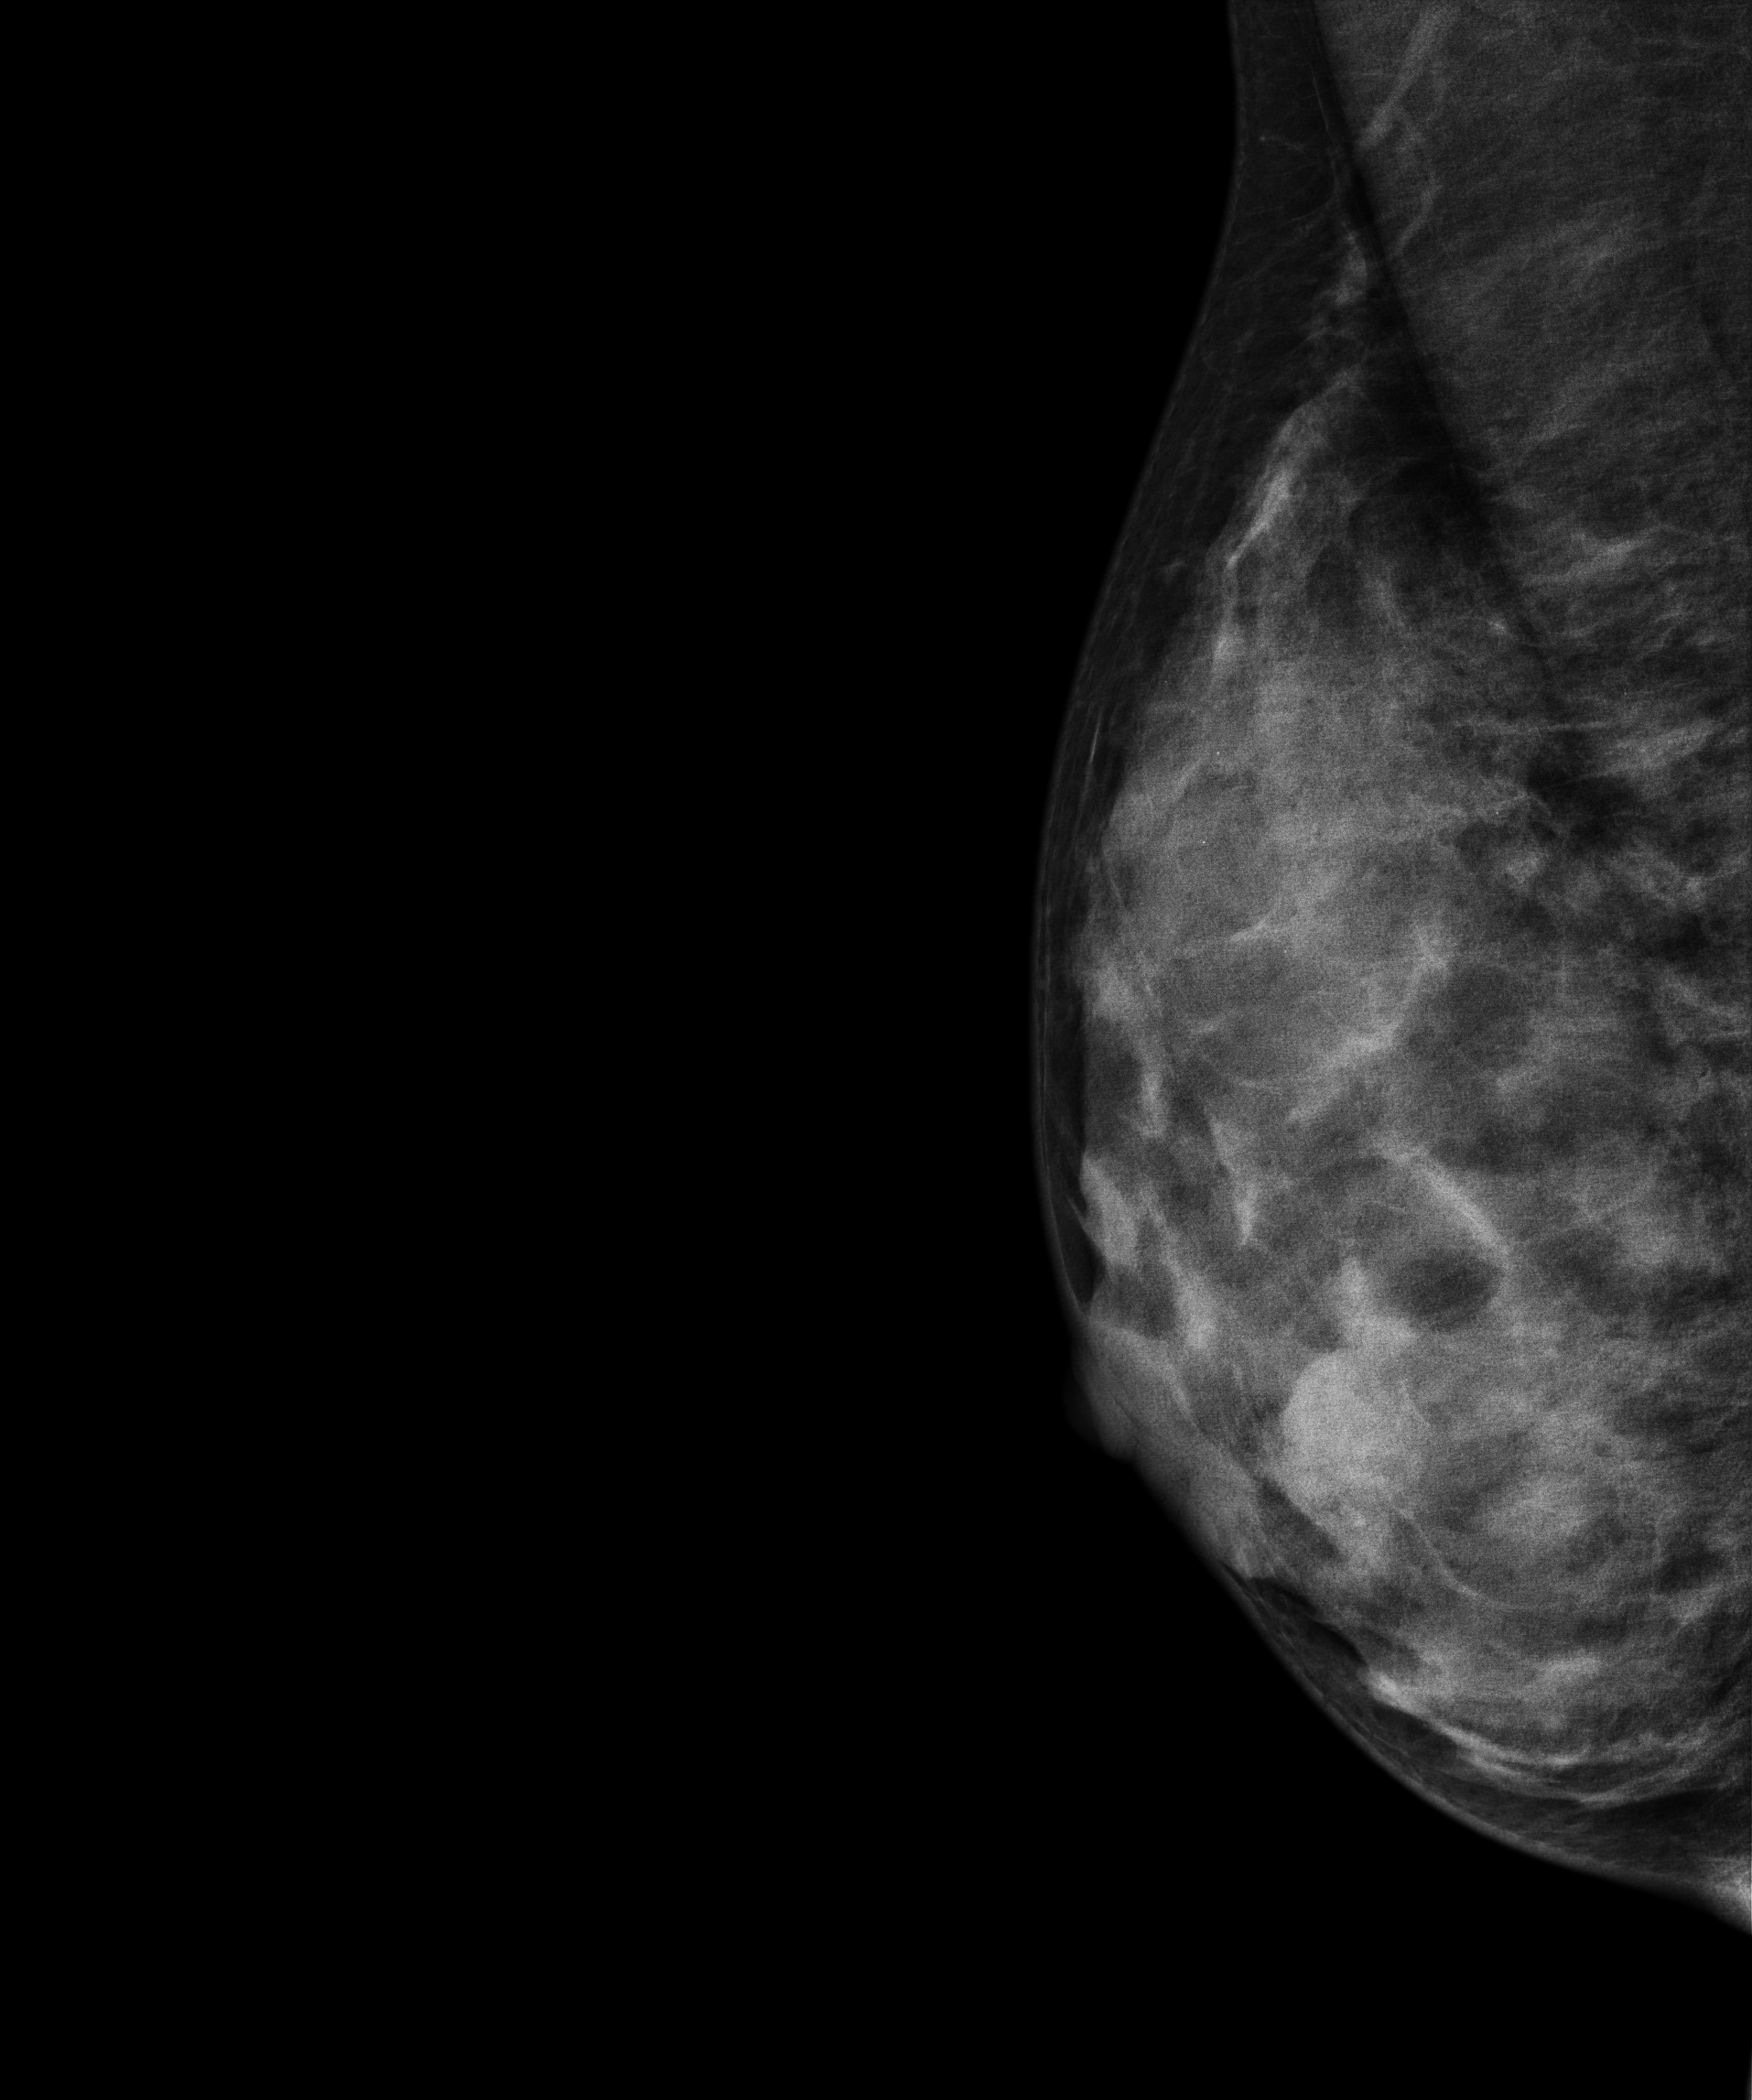
Mammogram, right breast, medio-lateral oblique view. 27 y/o patient.
This breast has a mass, pathology-confirmed benign.